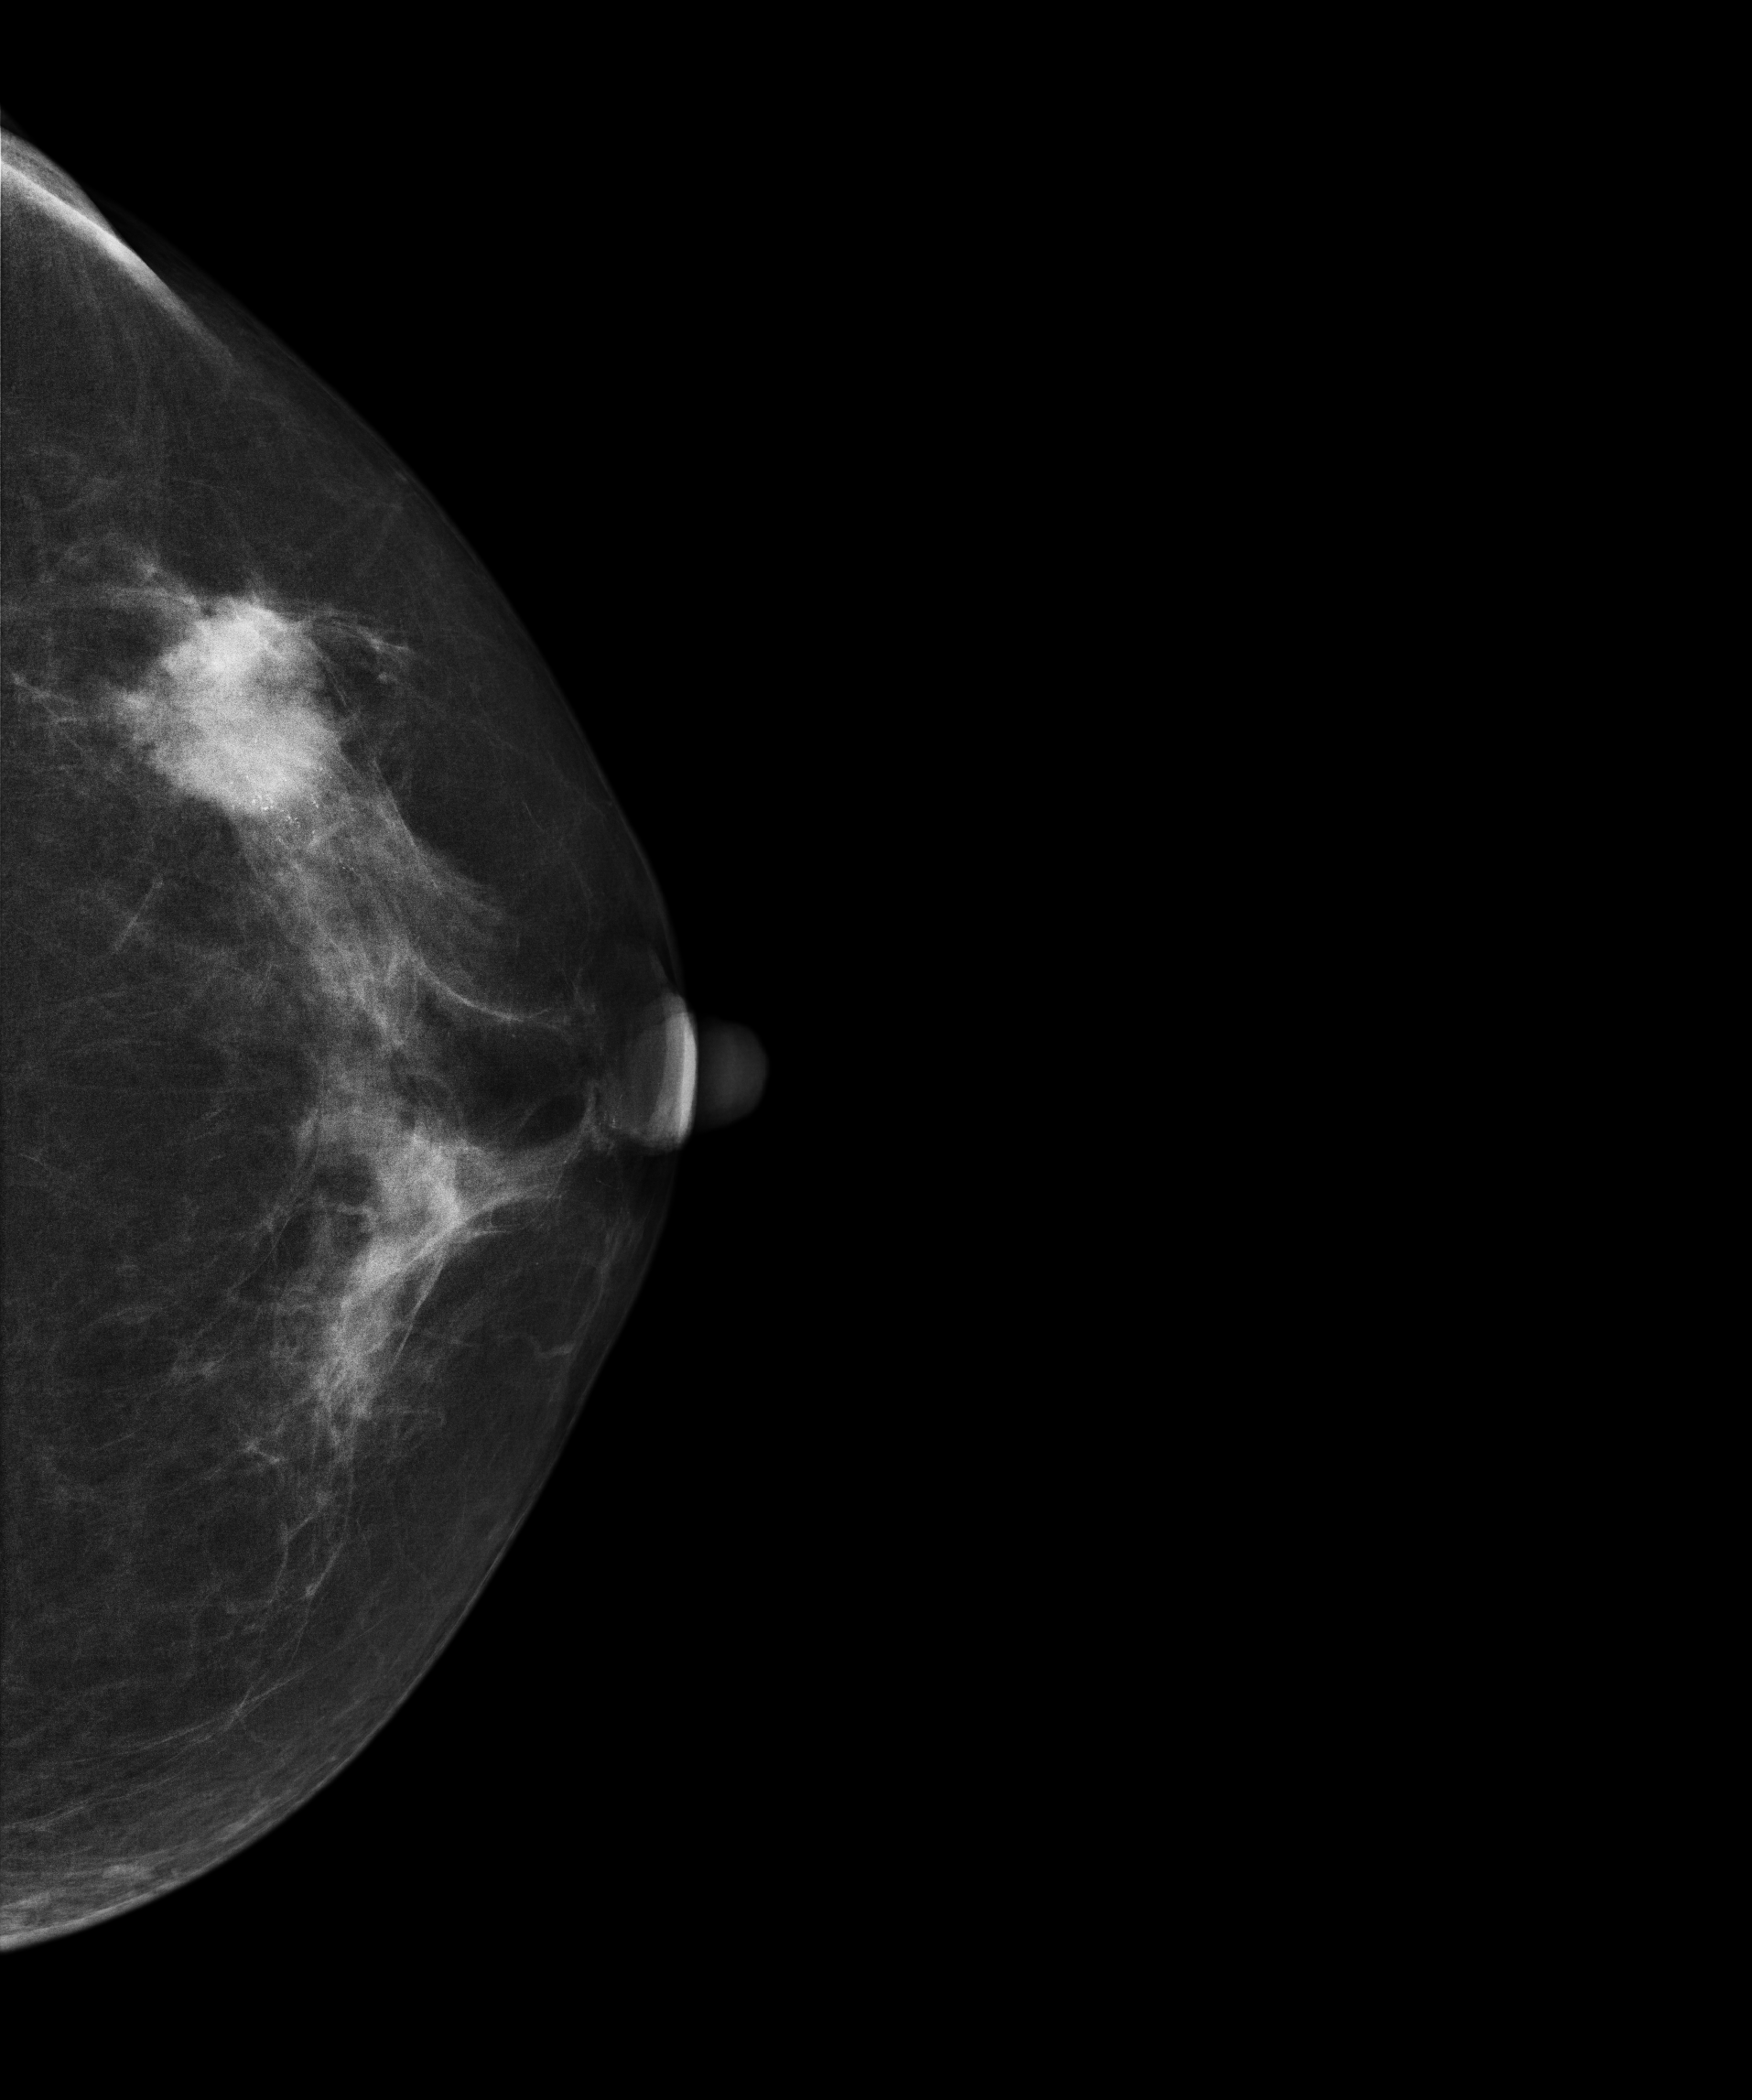
Left-breast mammogram, cranio-caudal. 53-year-old patient.
This breast has a mass and calcifications, pathology-confirmed malignant. Molecular subtype: luminal B.